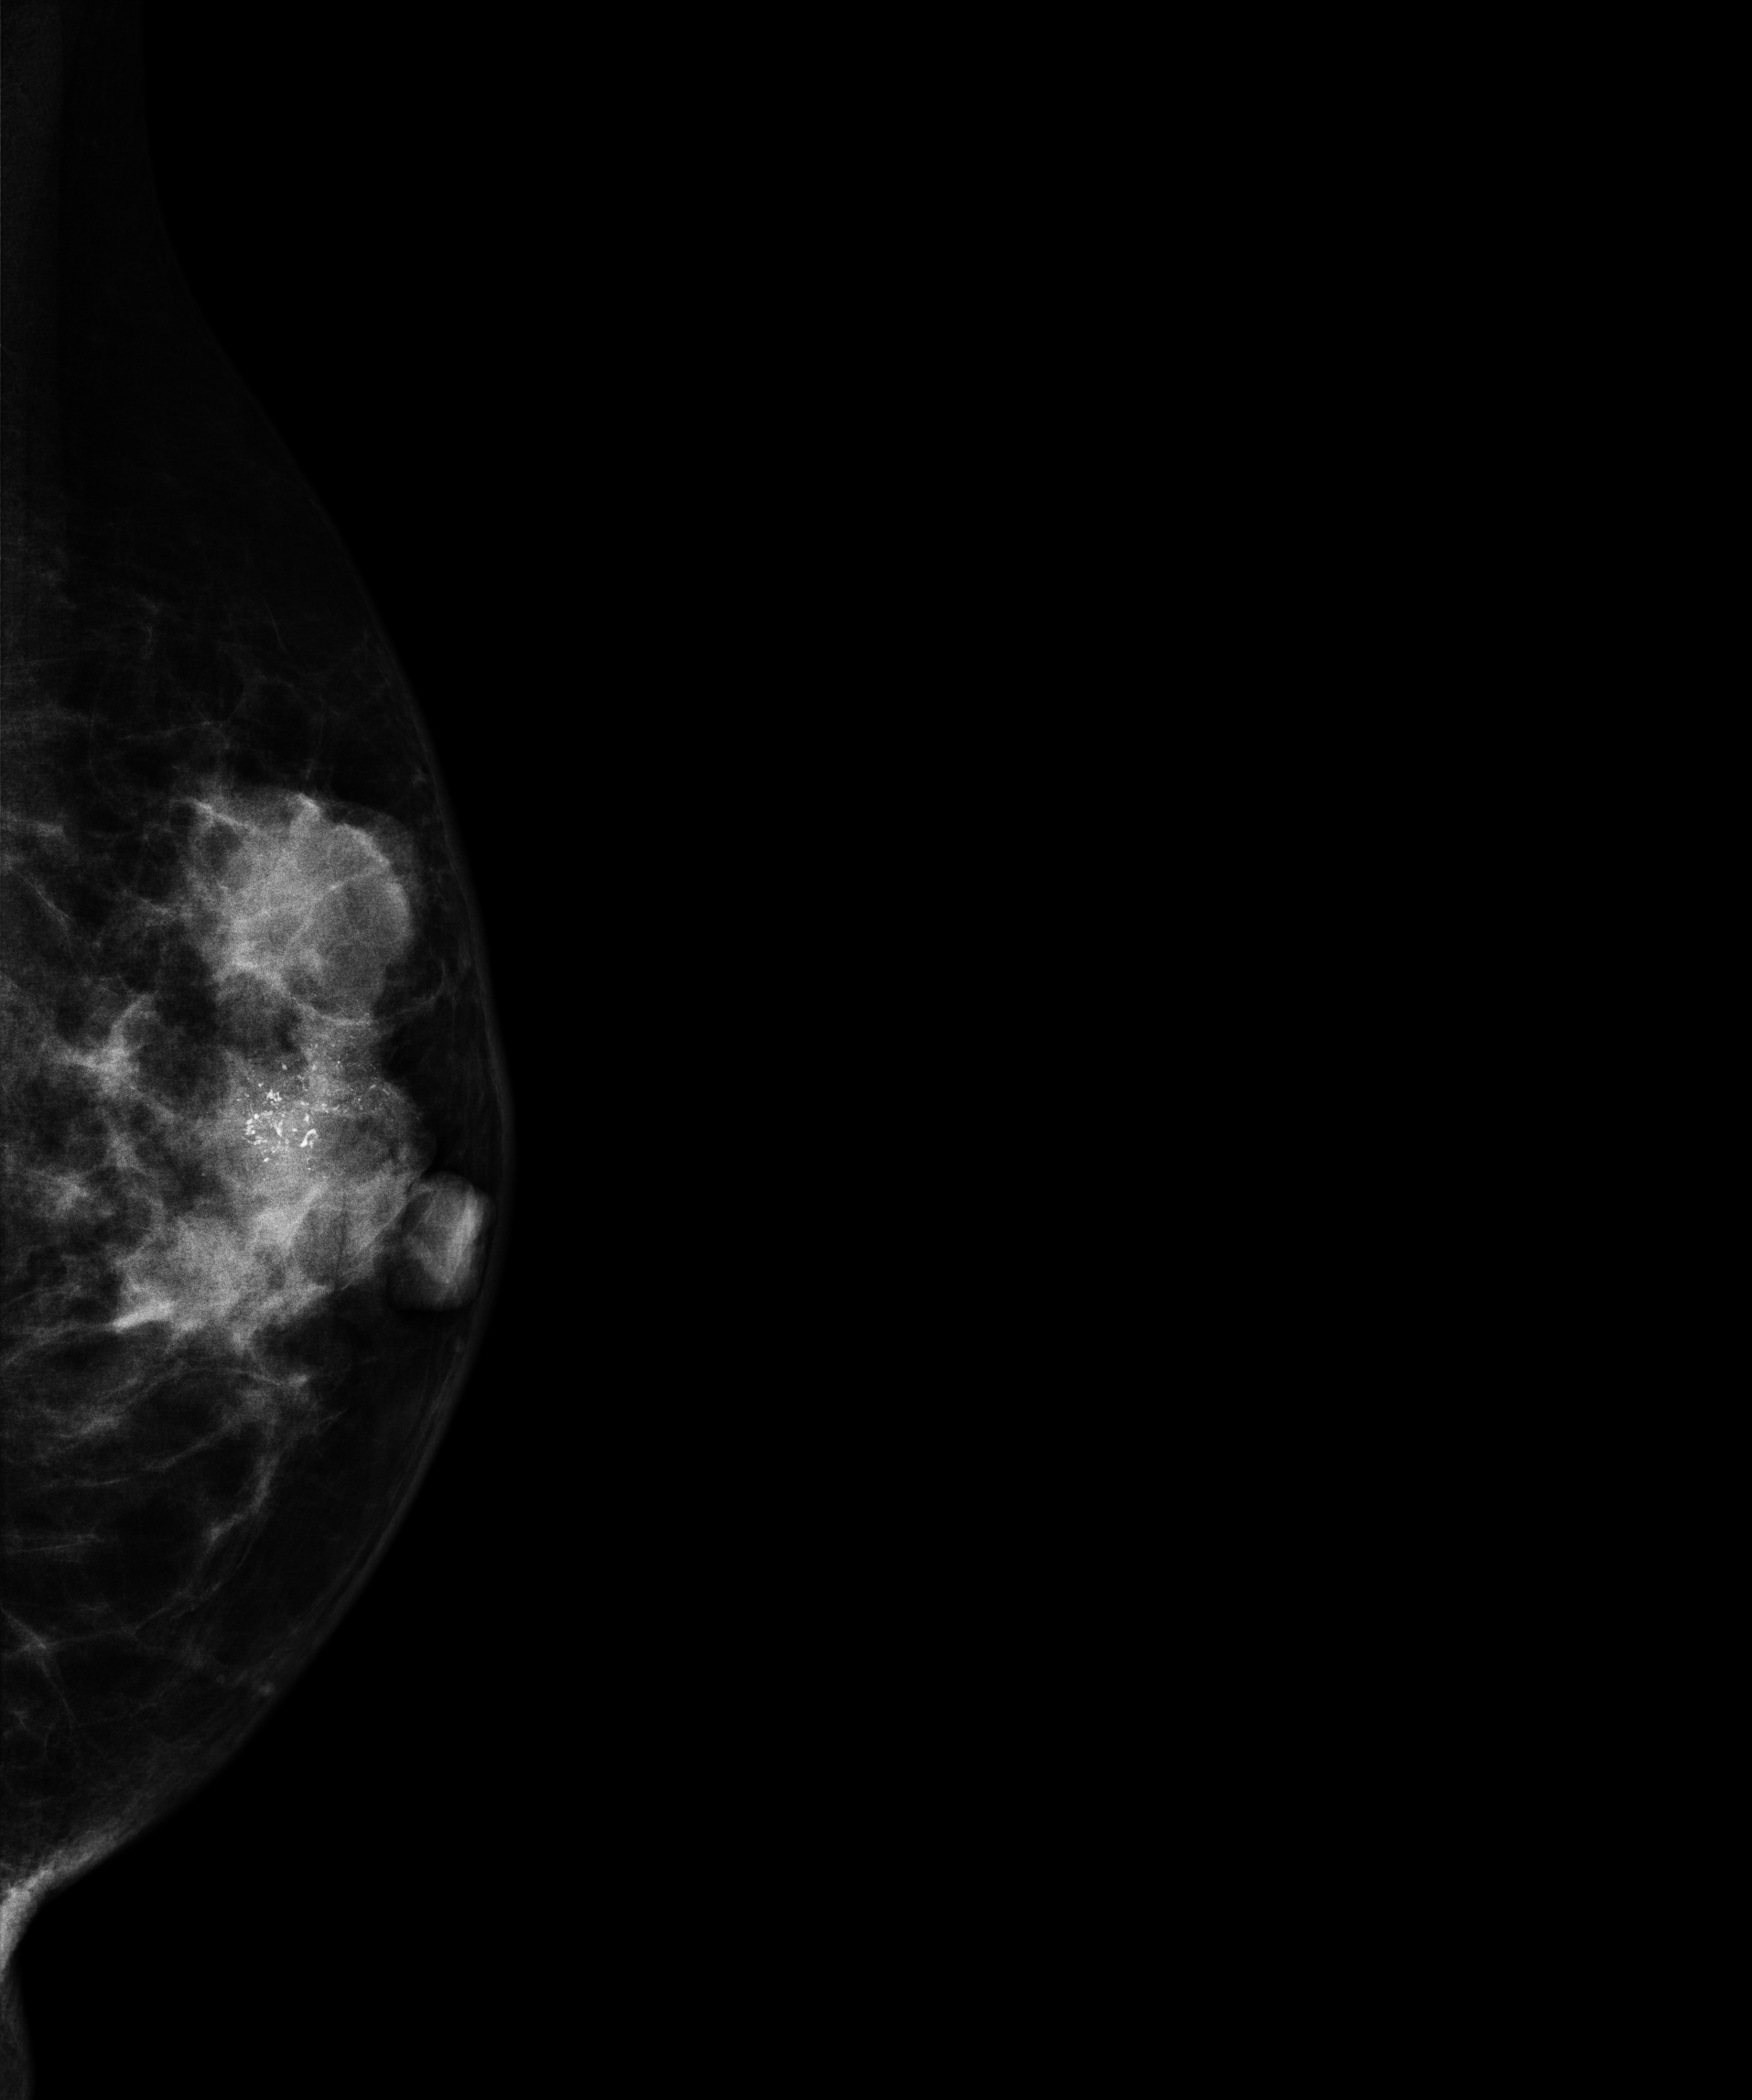
Mammogram — left medio-lateral oblique. 53 y/o patient.
This breast has a mass and calcifications, histologically confirmed malignant.